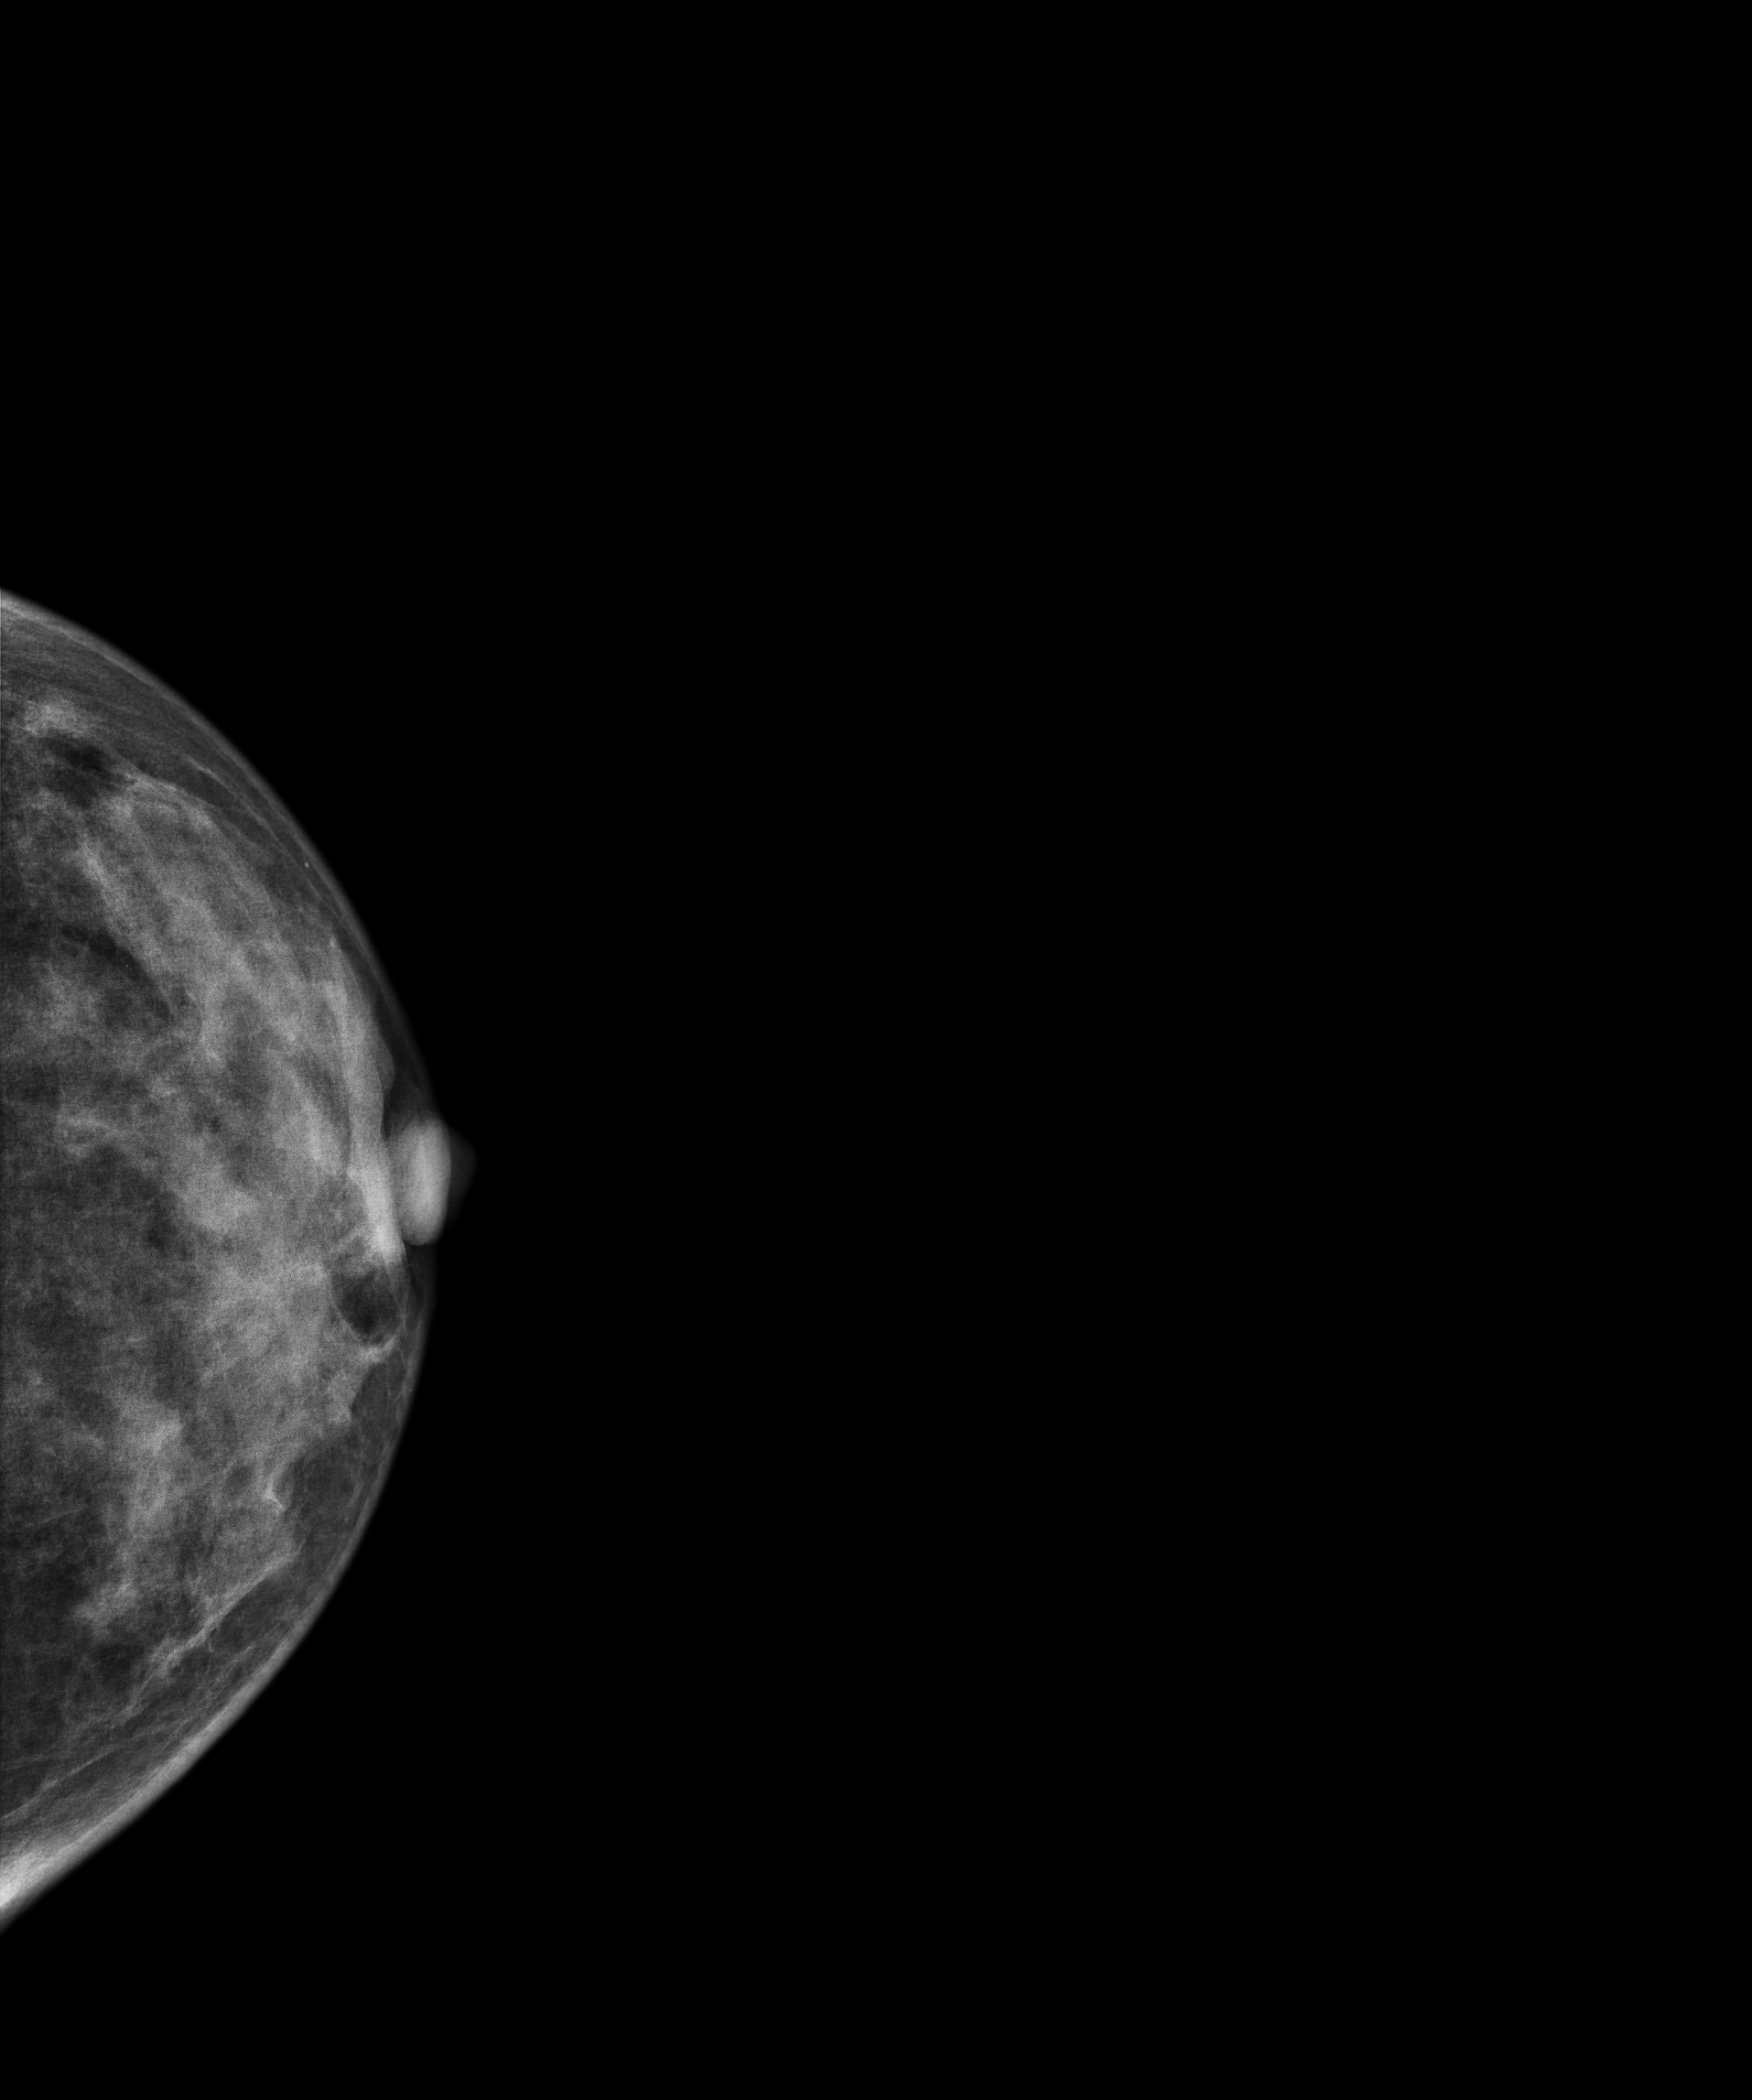
Mammogram, left breast, cranio-caudal view. 46-year-old patient.
This breast has a mass, biopsy-confirmed malignant. Molecular subtype: luminal A.